Cranio-caudal mammogram of the right breast. 41 y/o patient.
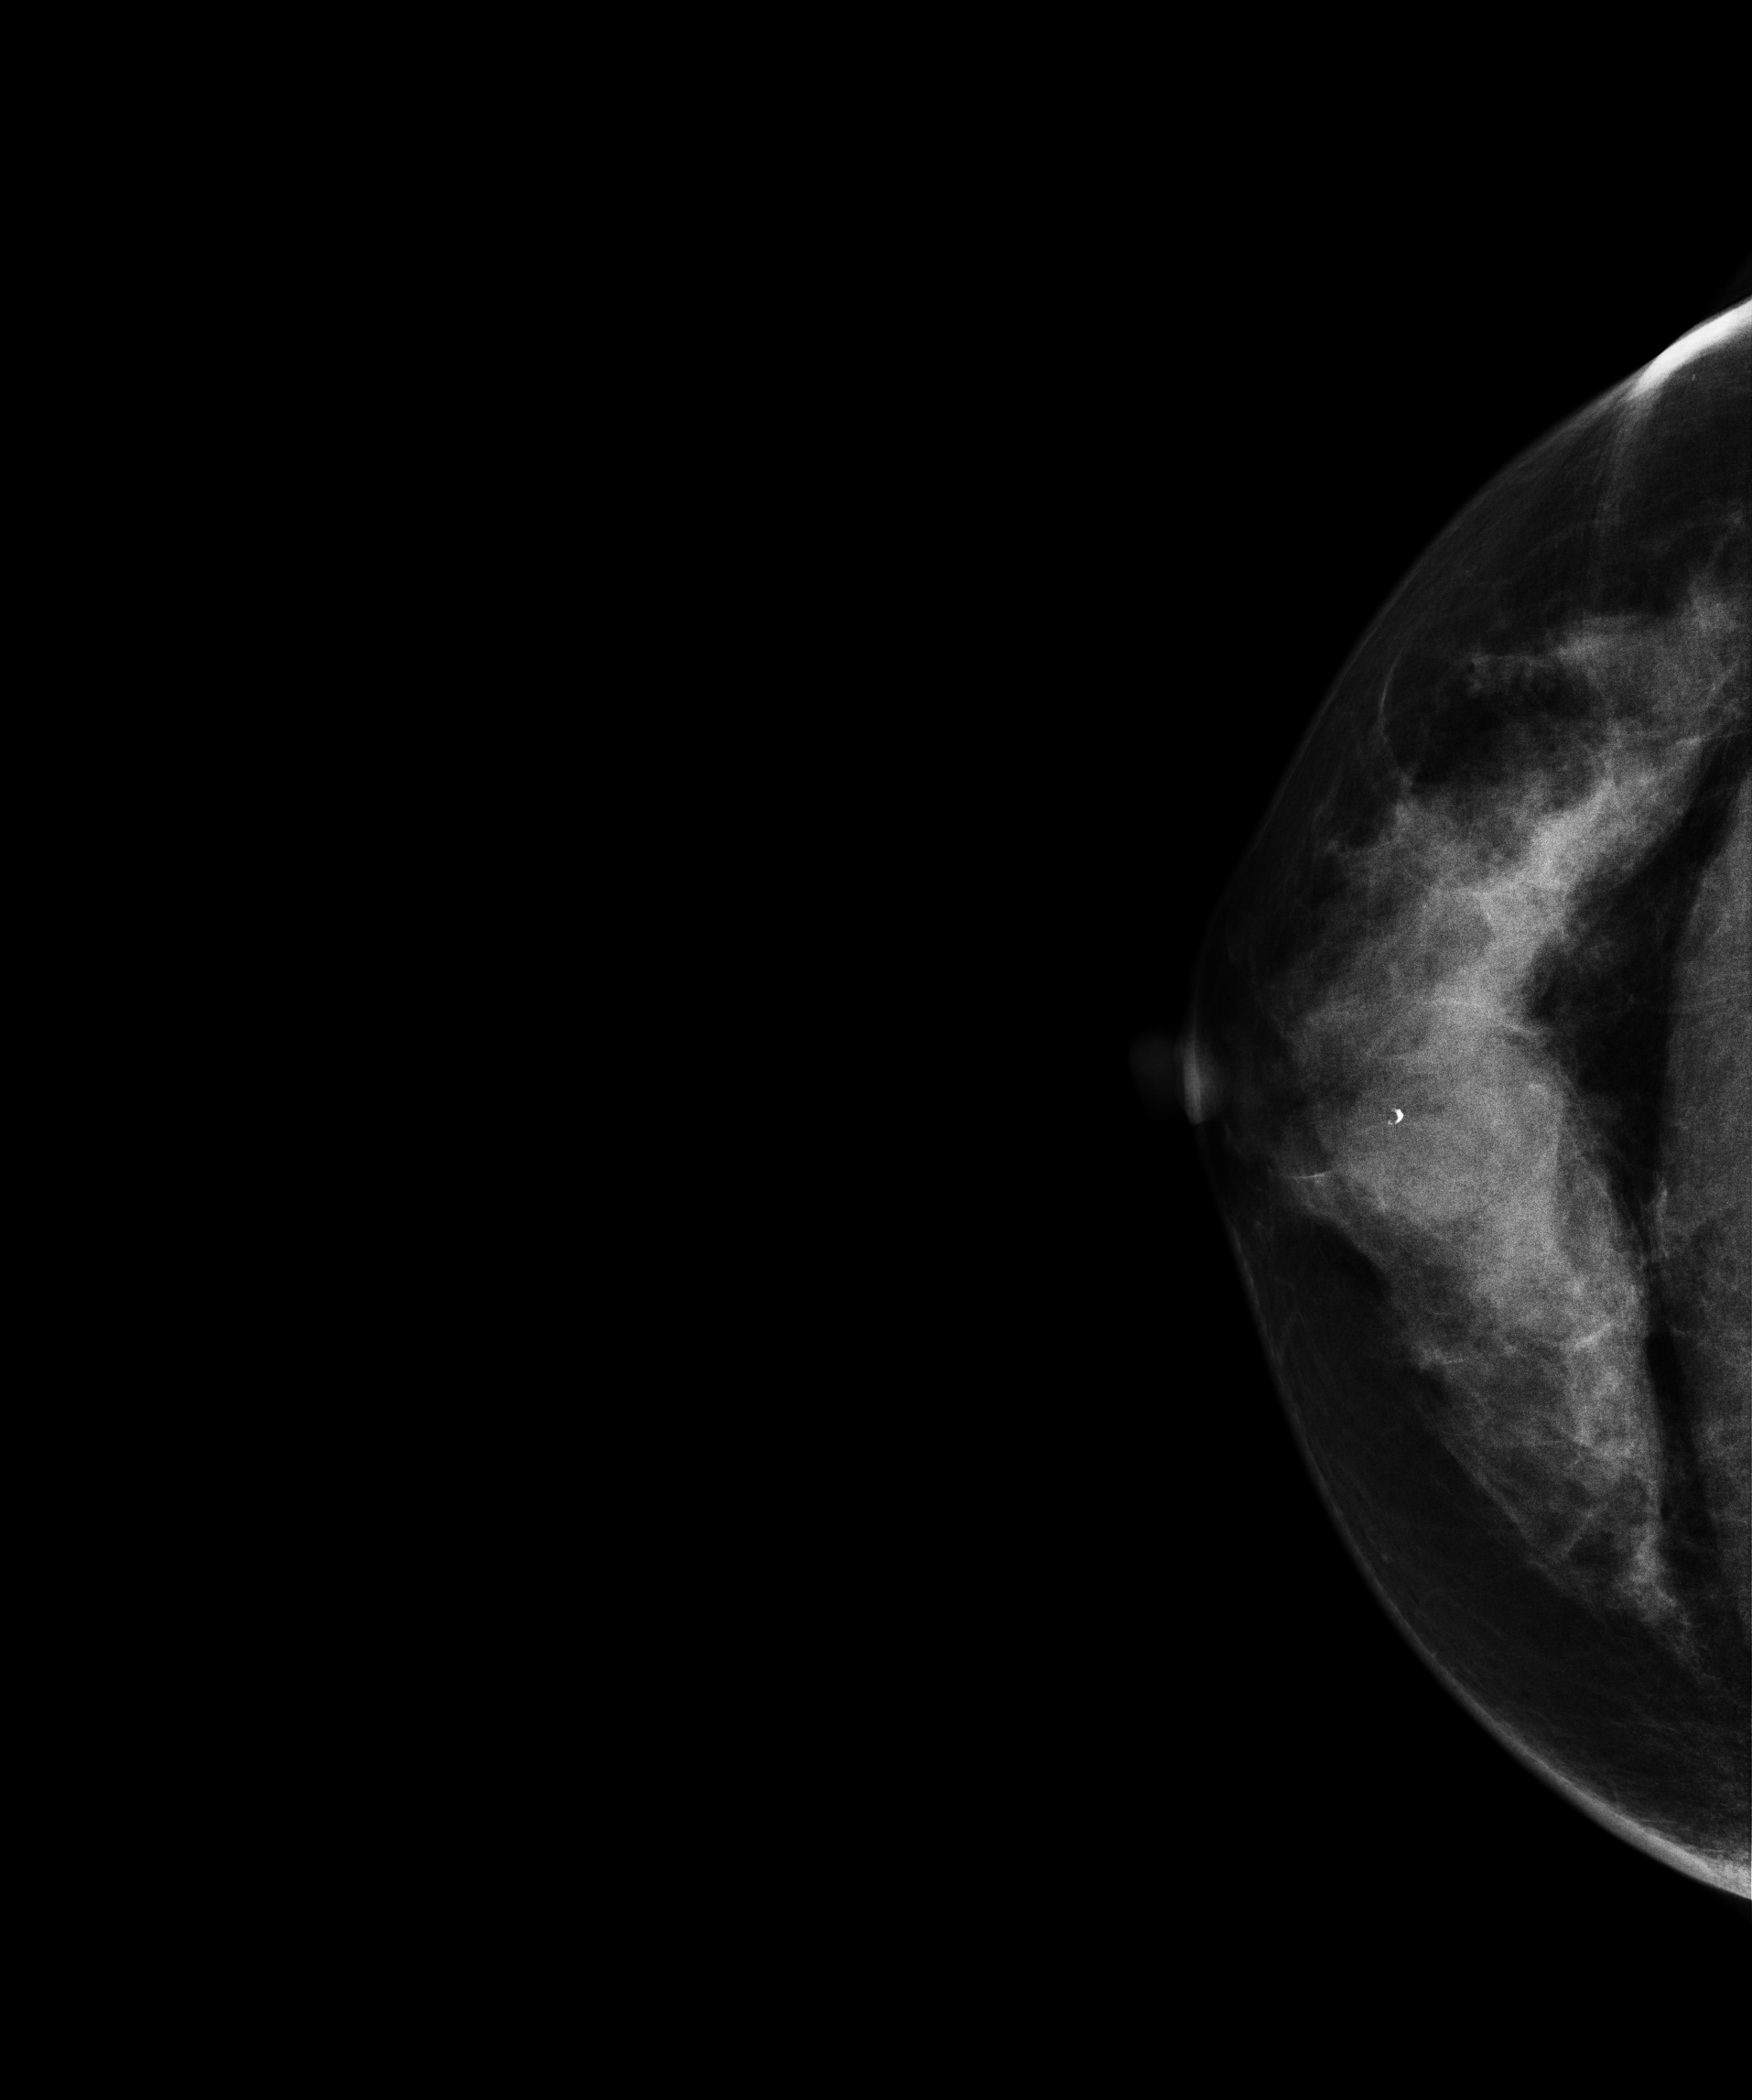
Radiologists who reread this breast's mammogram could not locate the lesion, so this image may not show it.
This breast has calcifications, histologically confirmed benign.